Medio-lateral oblique mammogram of the left breast. 65-year-old patient.
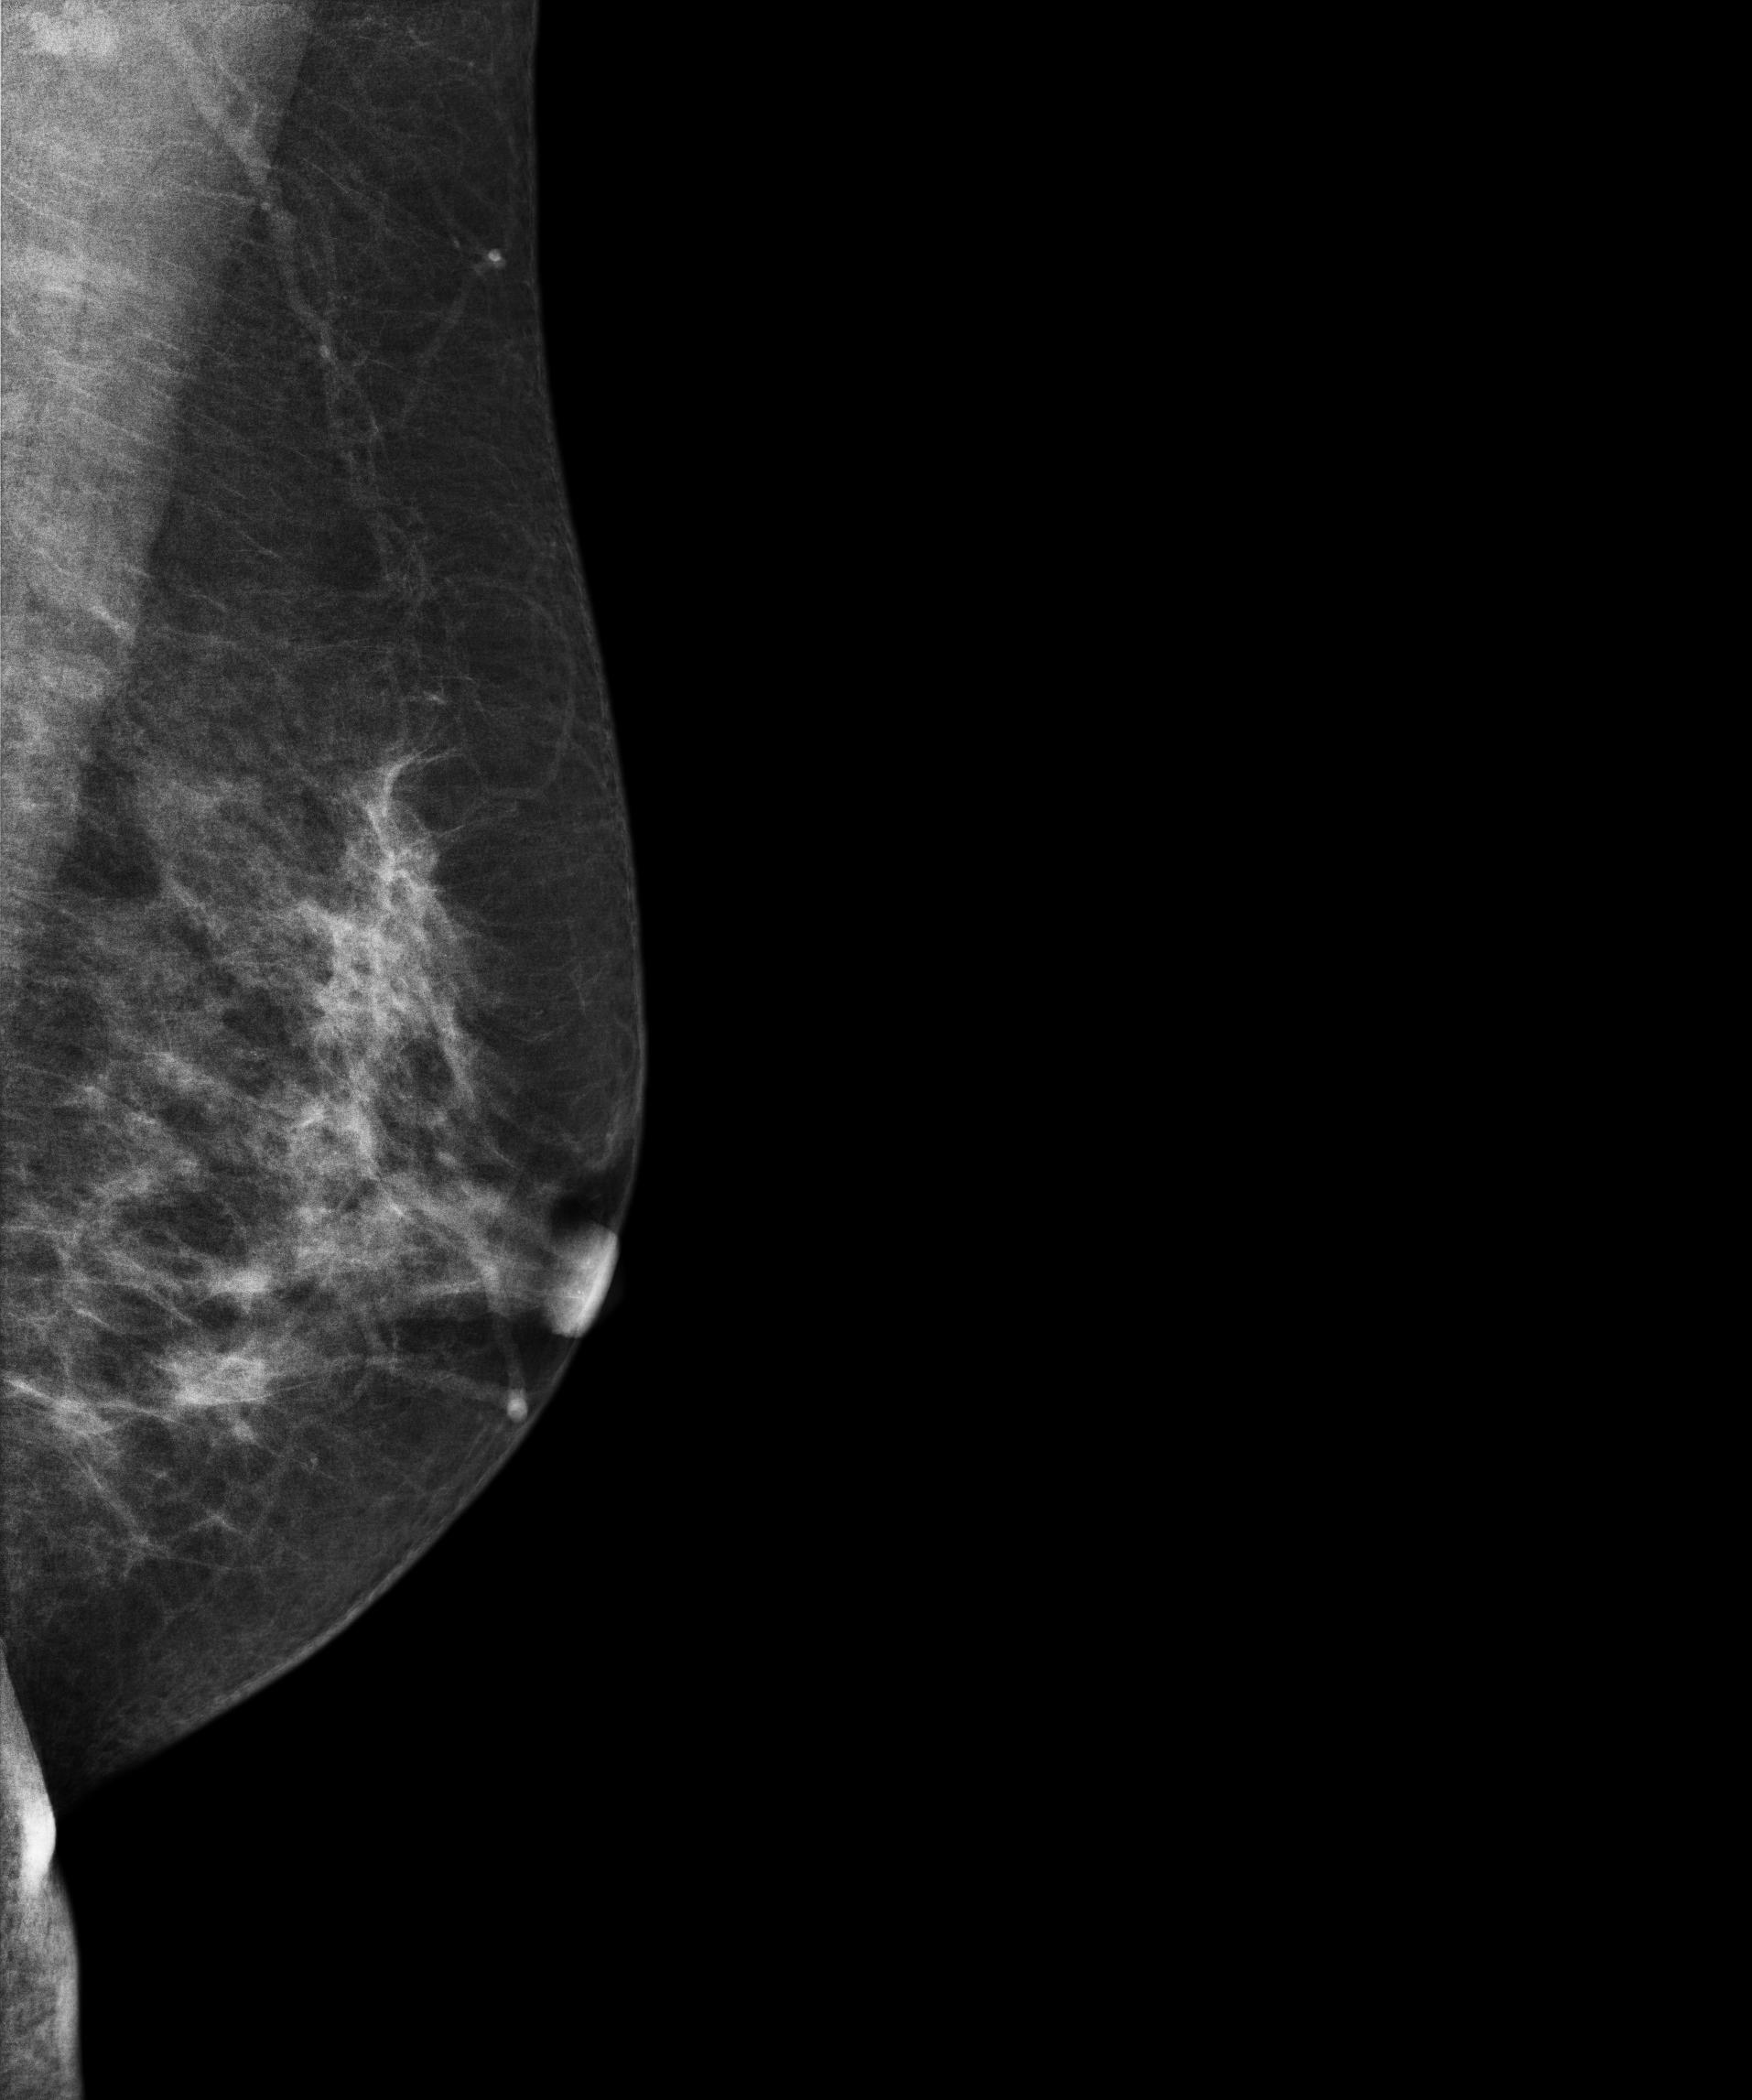
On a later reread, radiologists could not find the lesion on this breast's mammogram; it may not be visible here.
This breast has a mass, biopsy-proven benign.